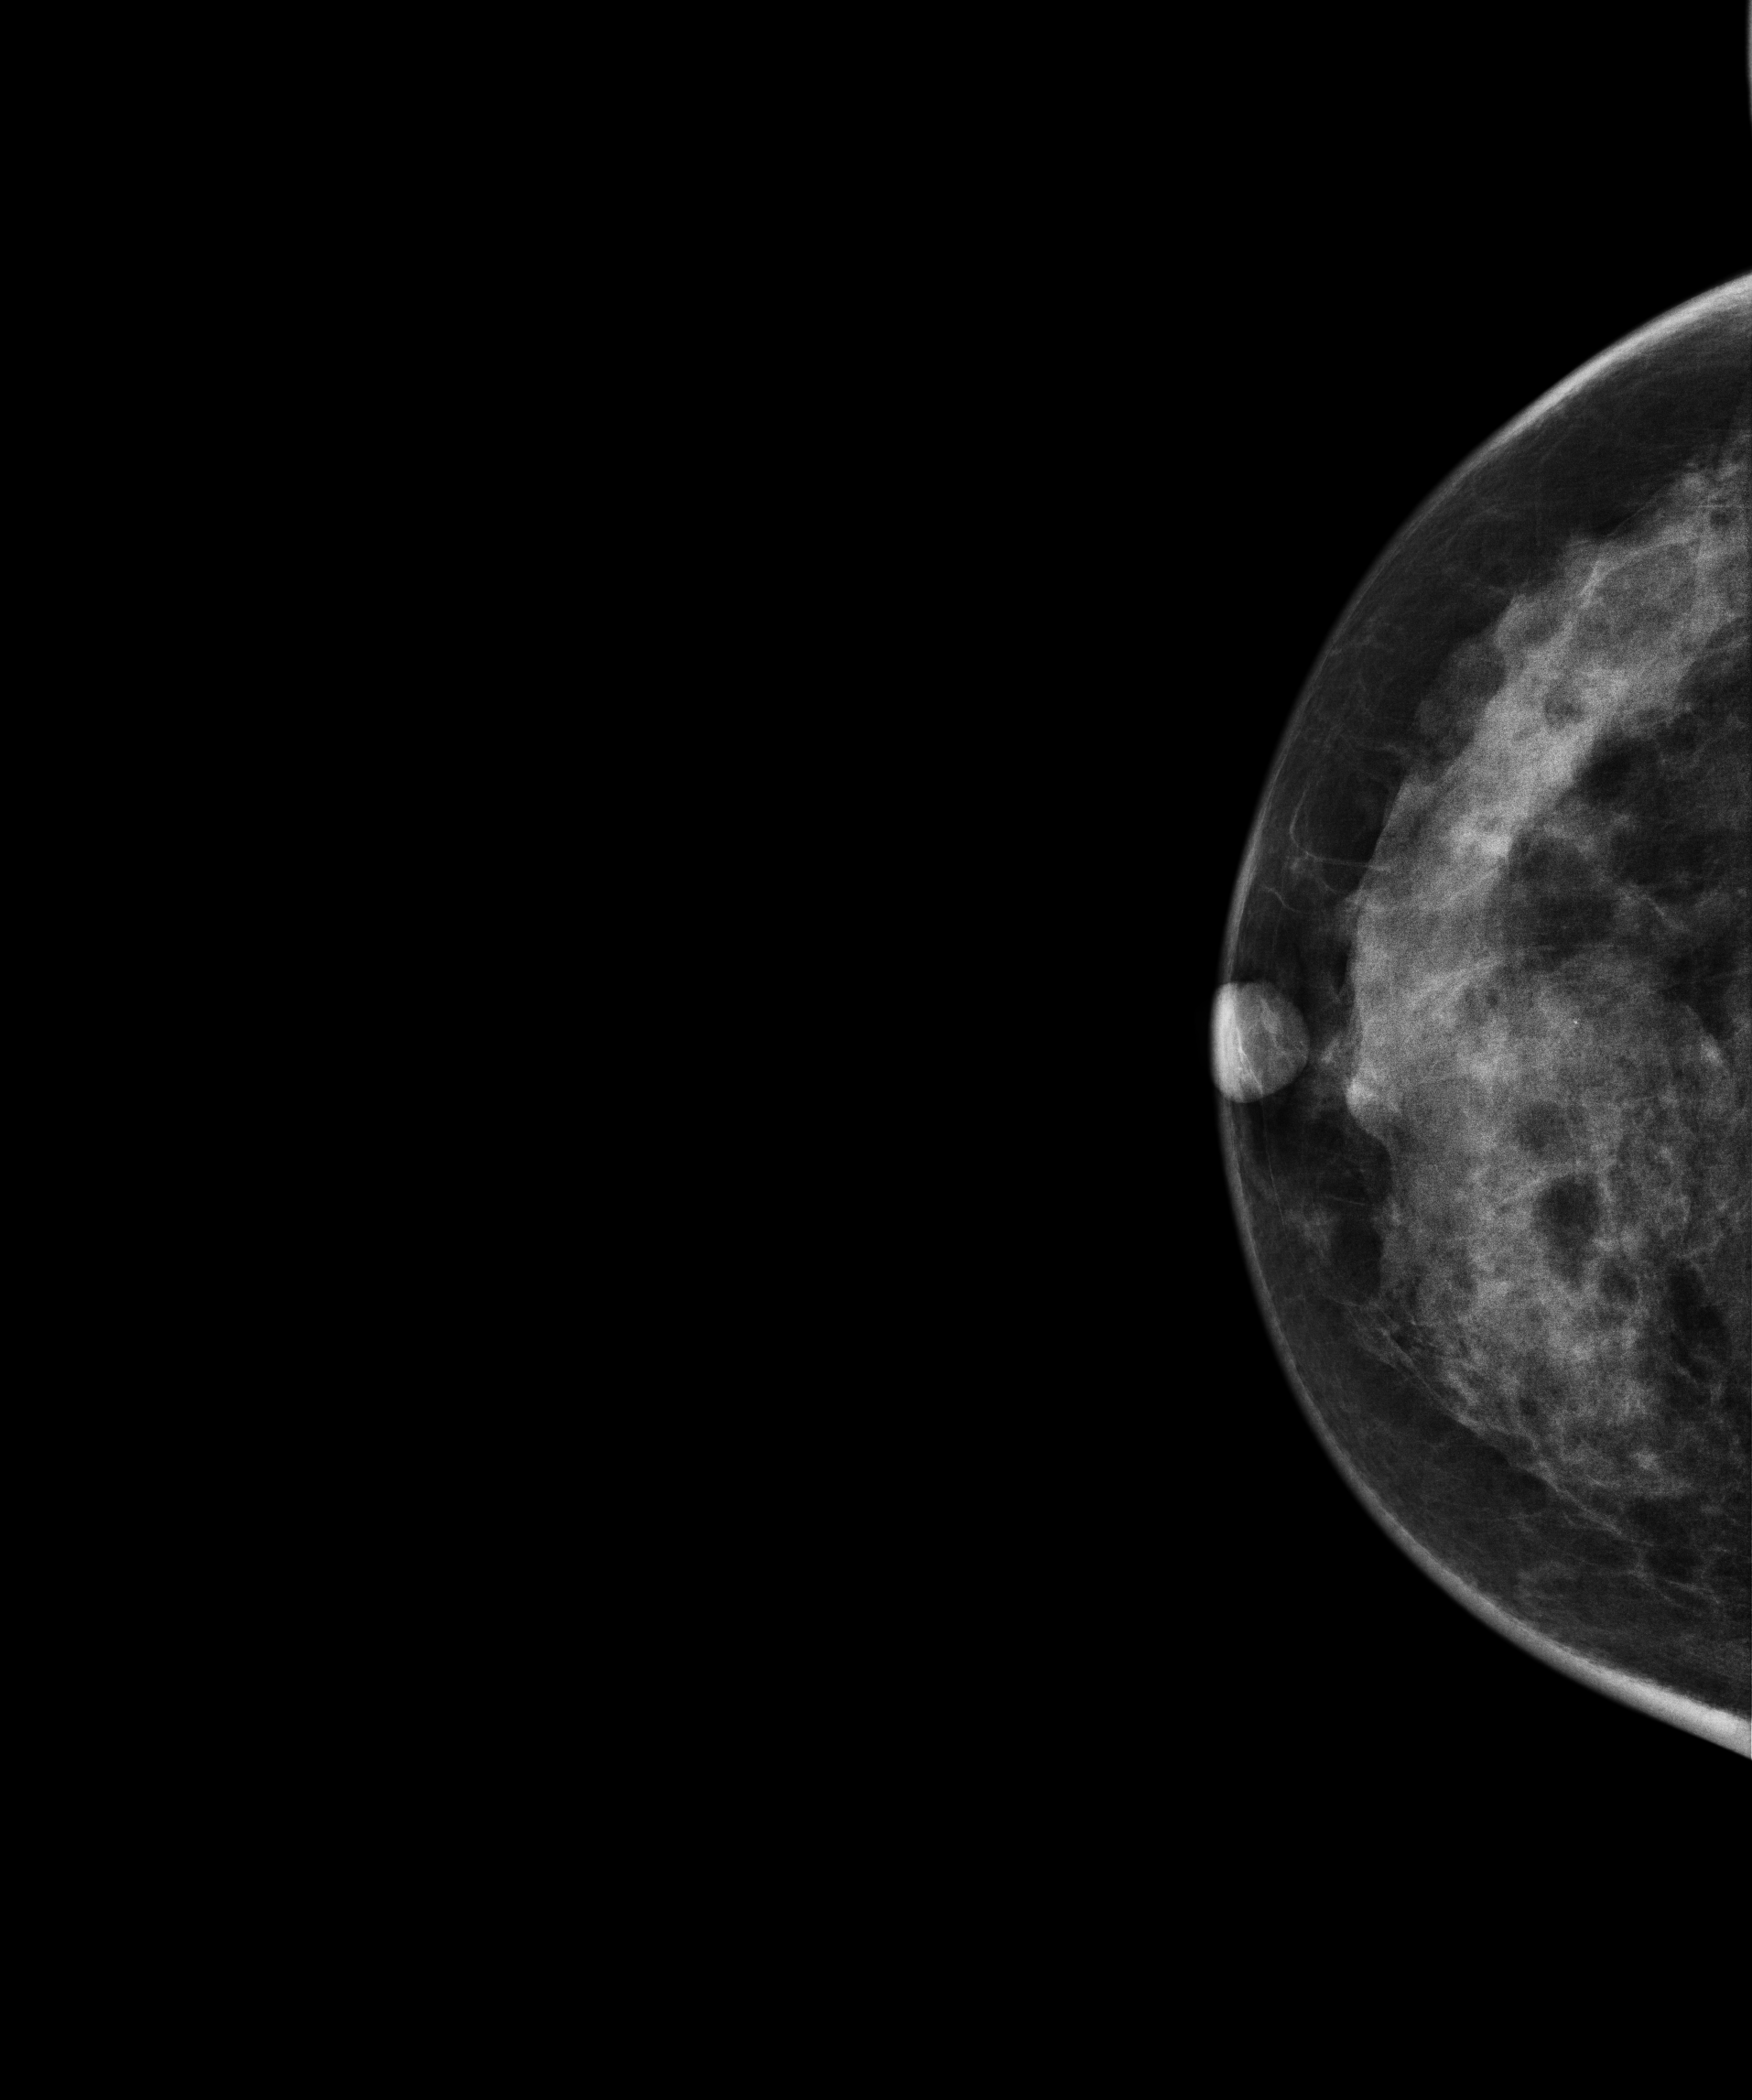
Mammogram — right cranio-caudal. 43 y/o patient.
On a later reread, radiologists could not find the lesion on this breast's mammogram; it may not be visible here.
This breast has a mass and calcifications, biopsy-proven benign.